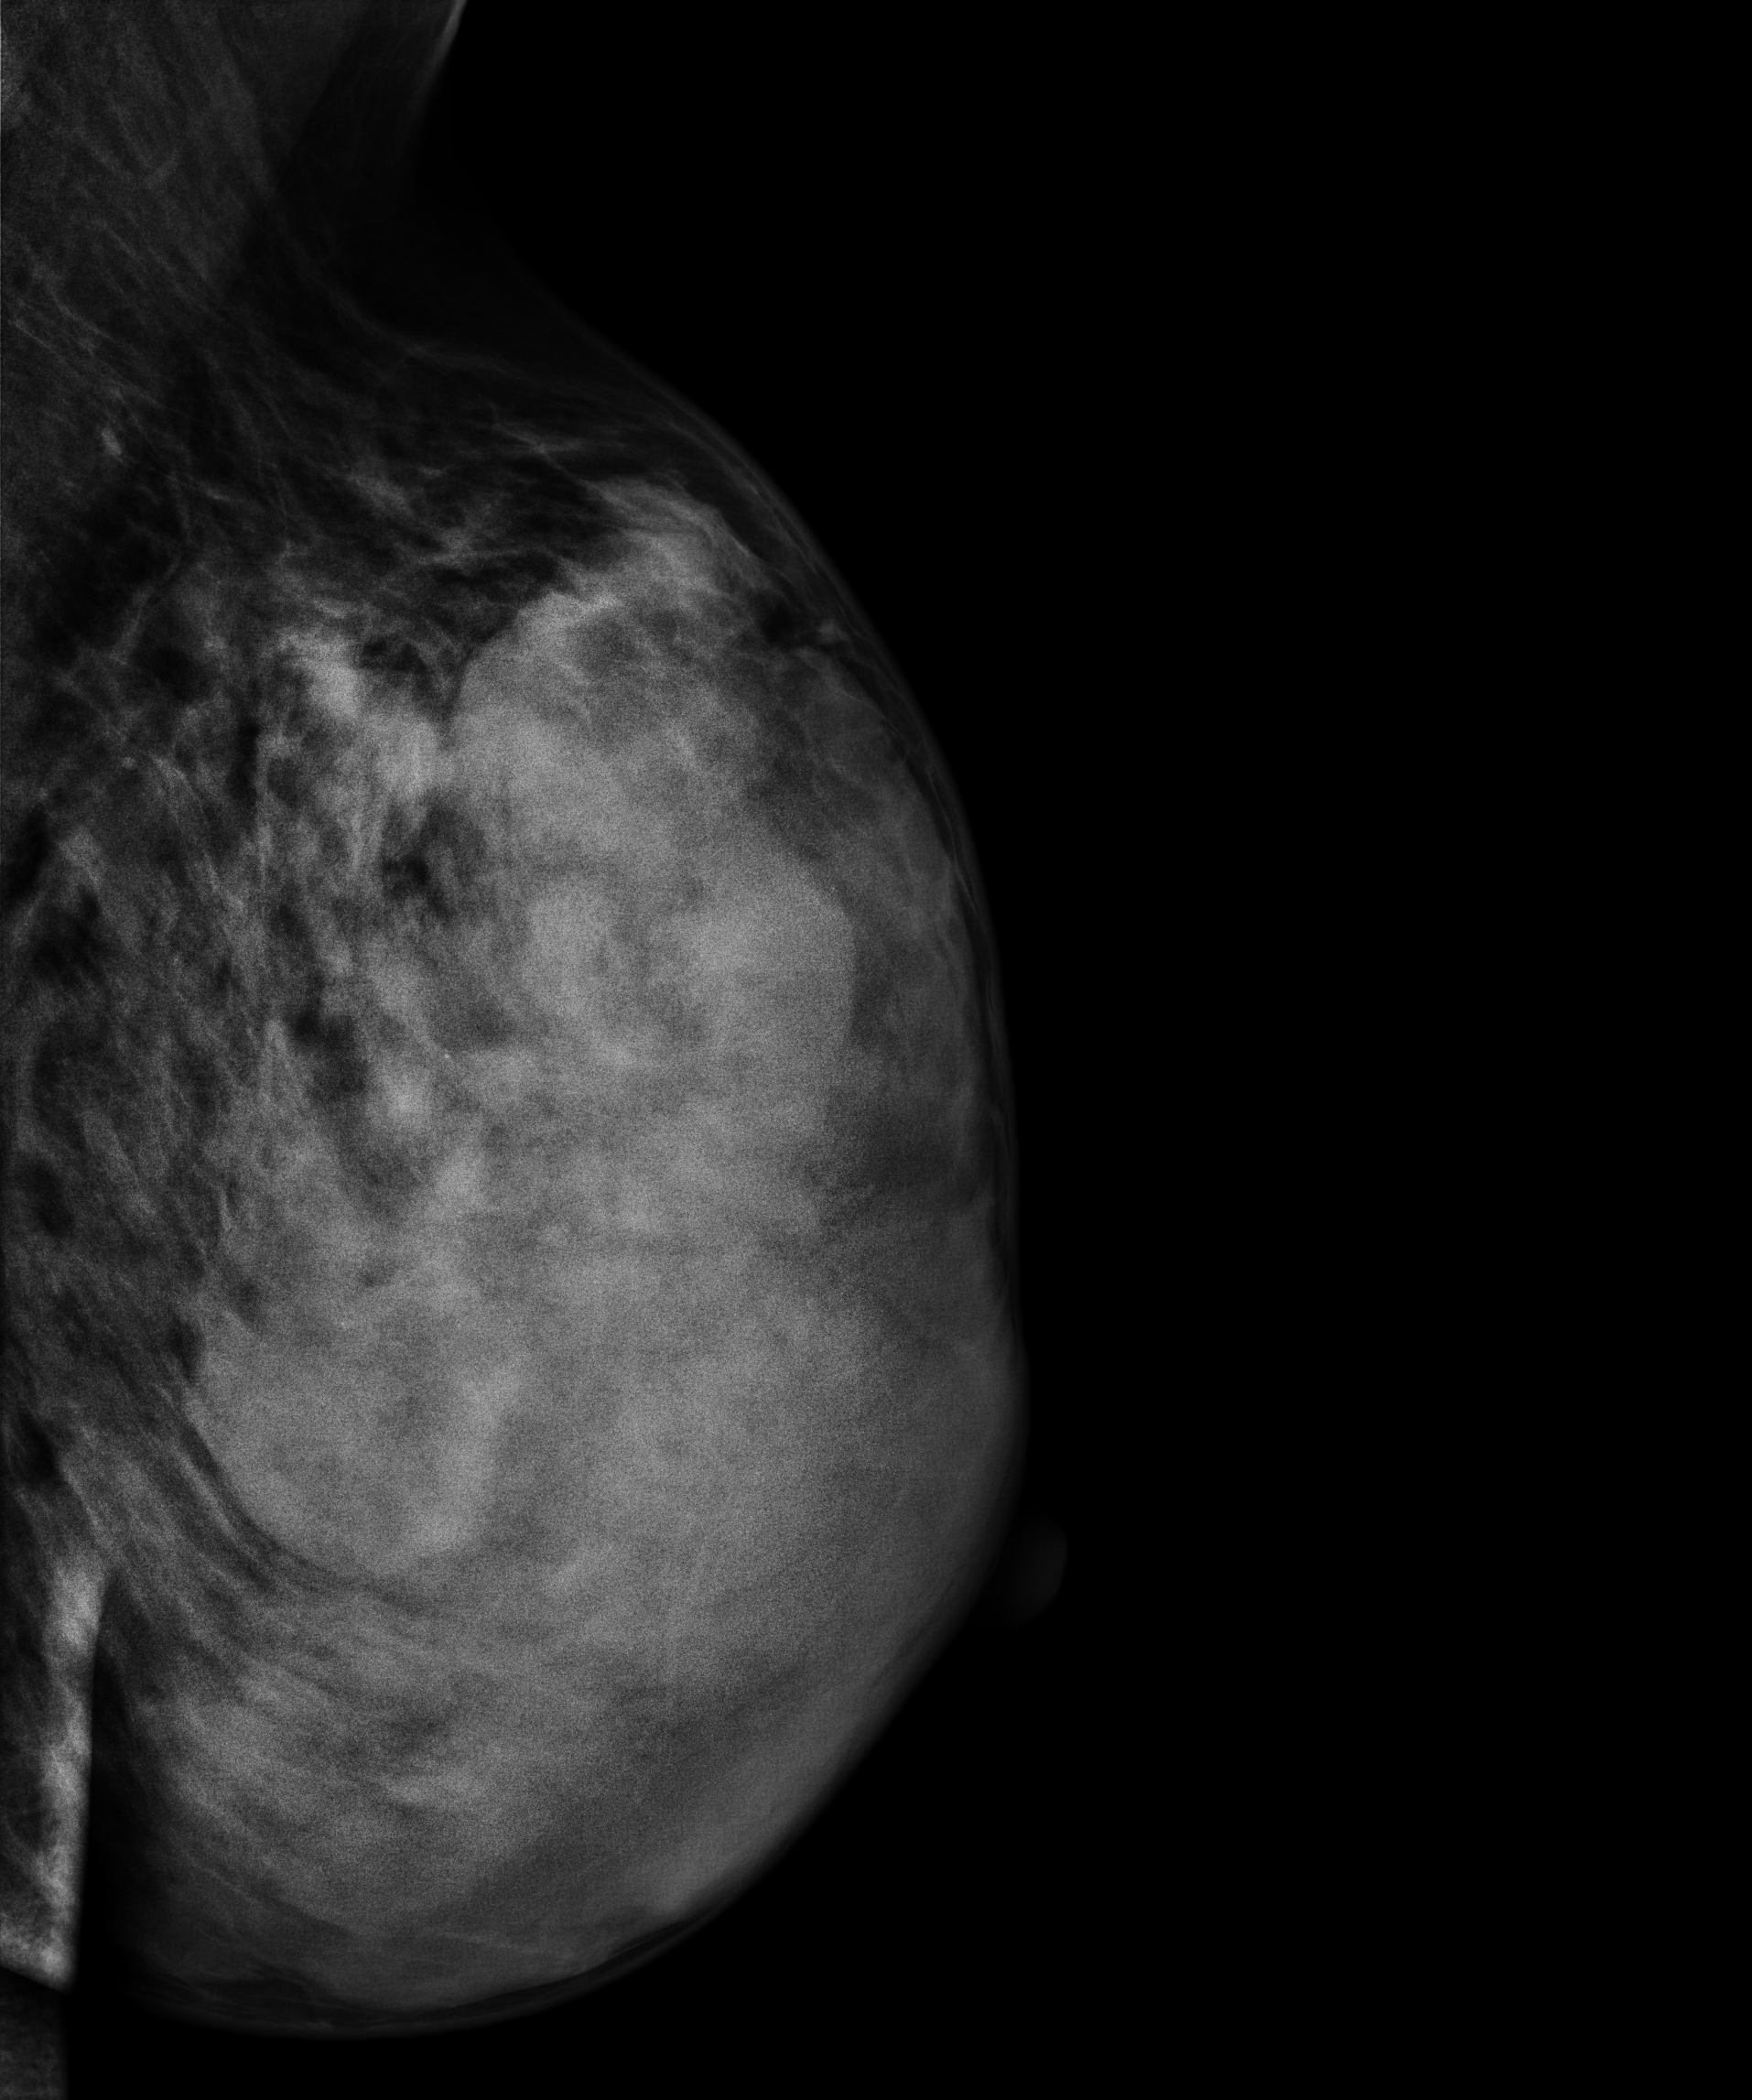
MLO mammogram of the left breast. Patient age 30.
This breast has a mass, biopsy-confirmed malignant.